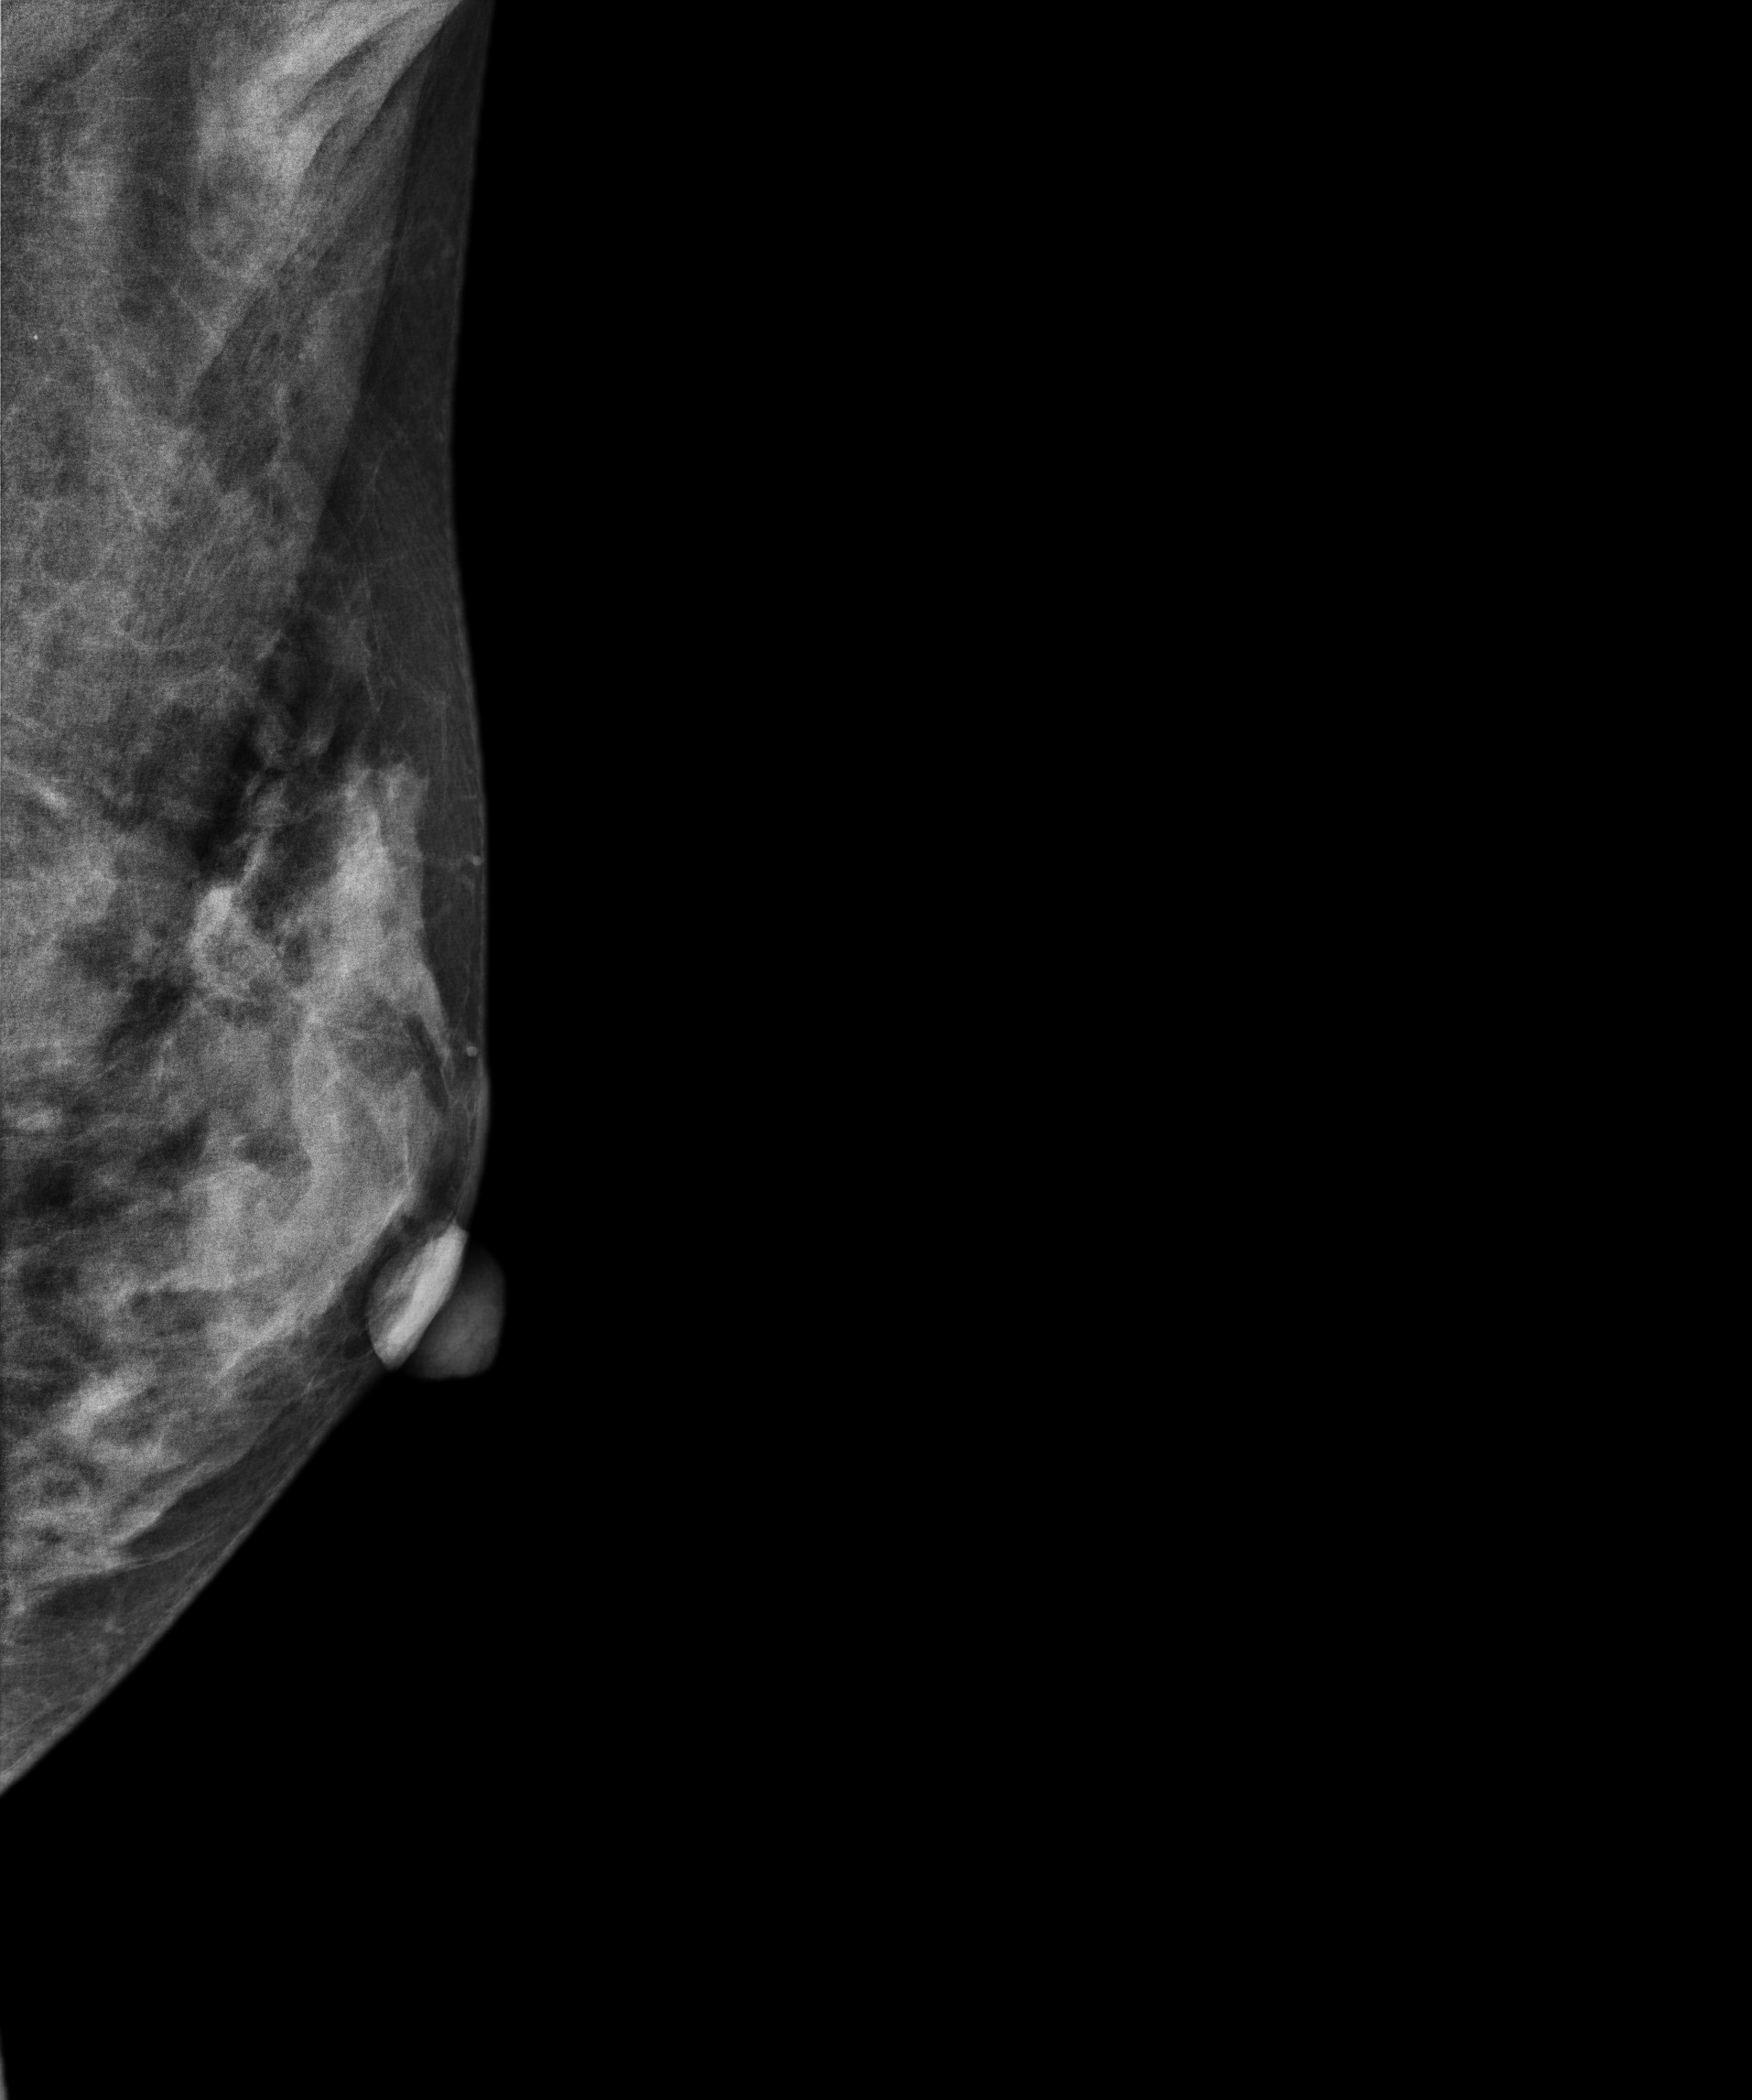
Left-breast mammogram, MLO. 45 y/o patient.
This breast has a mass, biopsy-confirmed malignant.